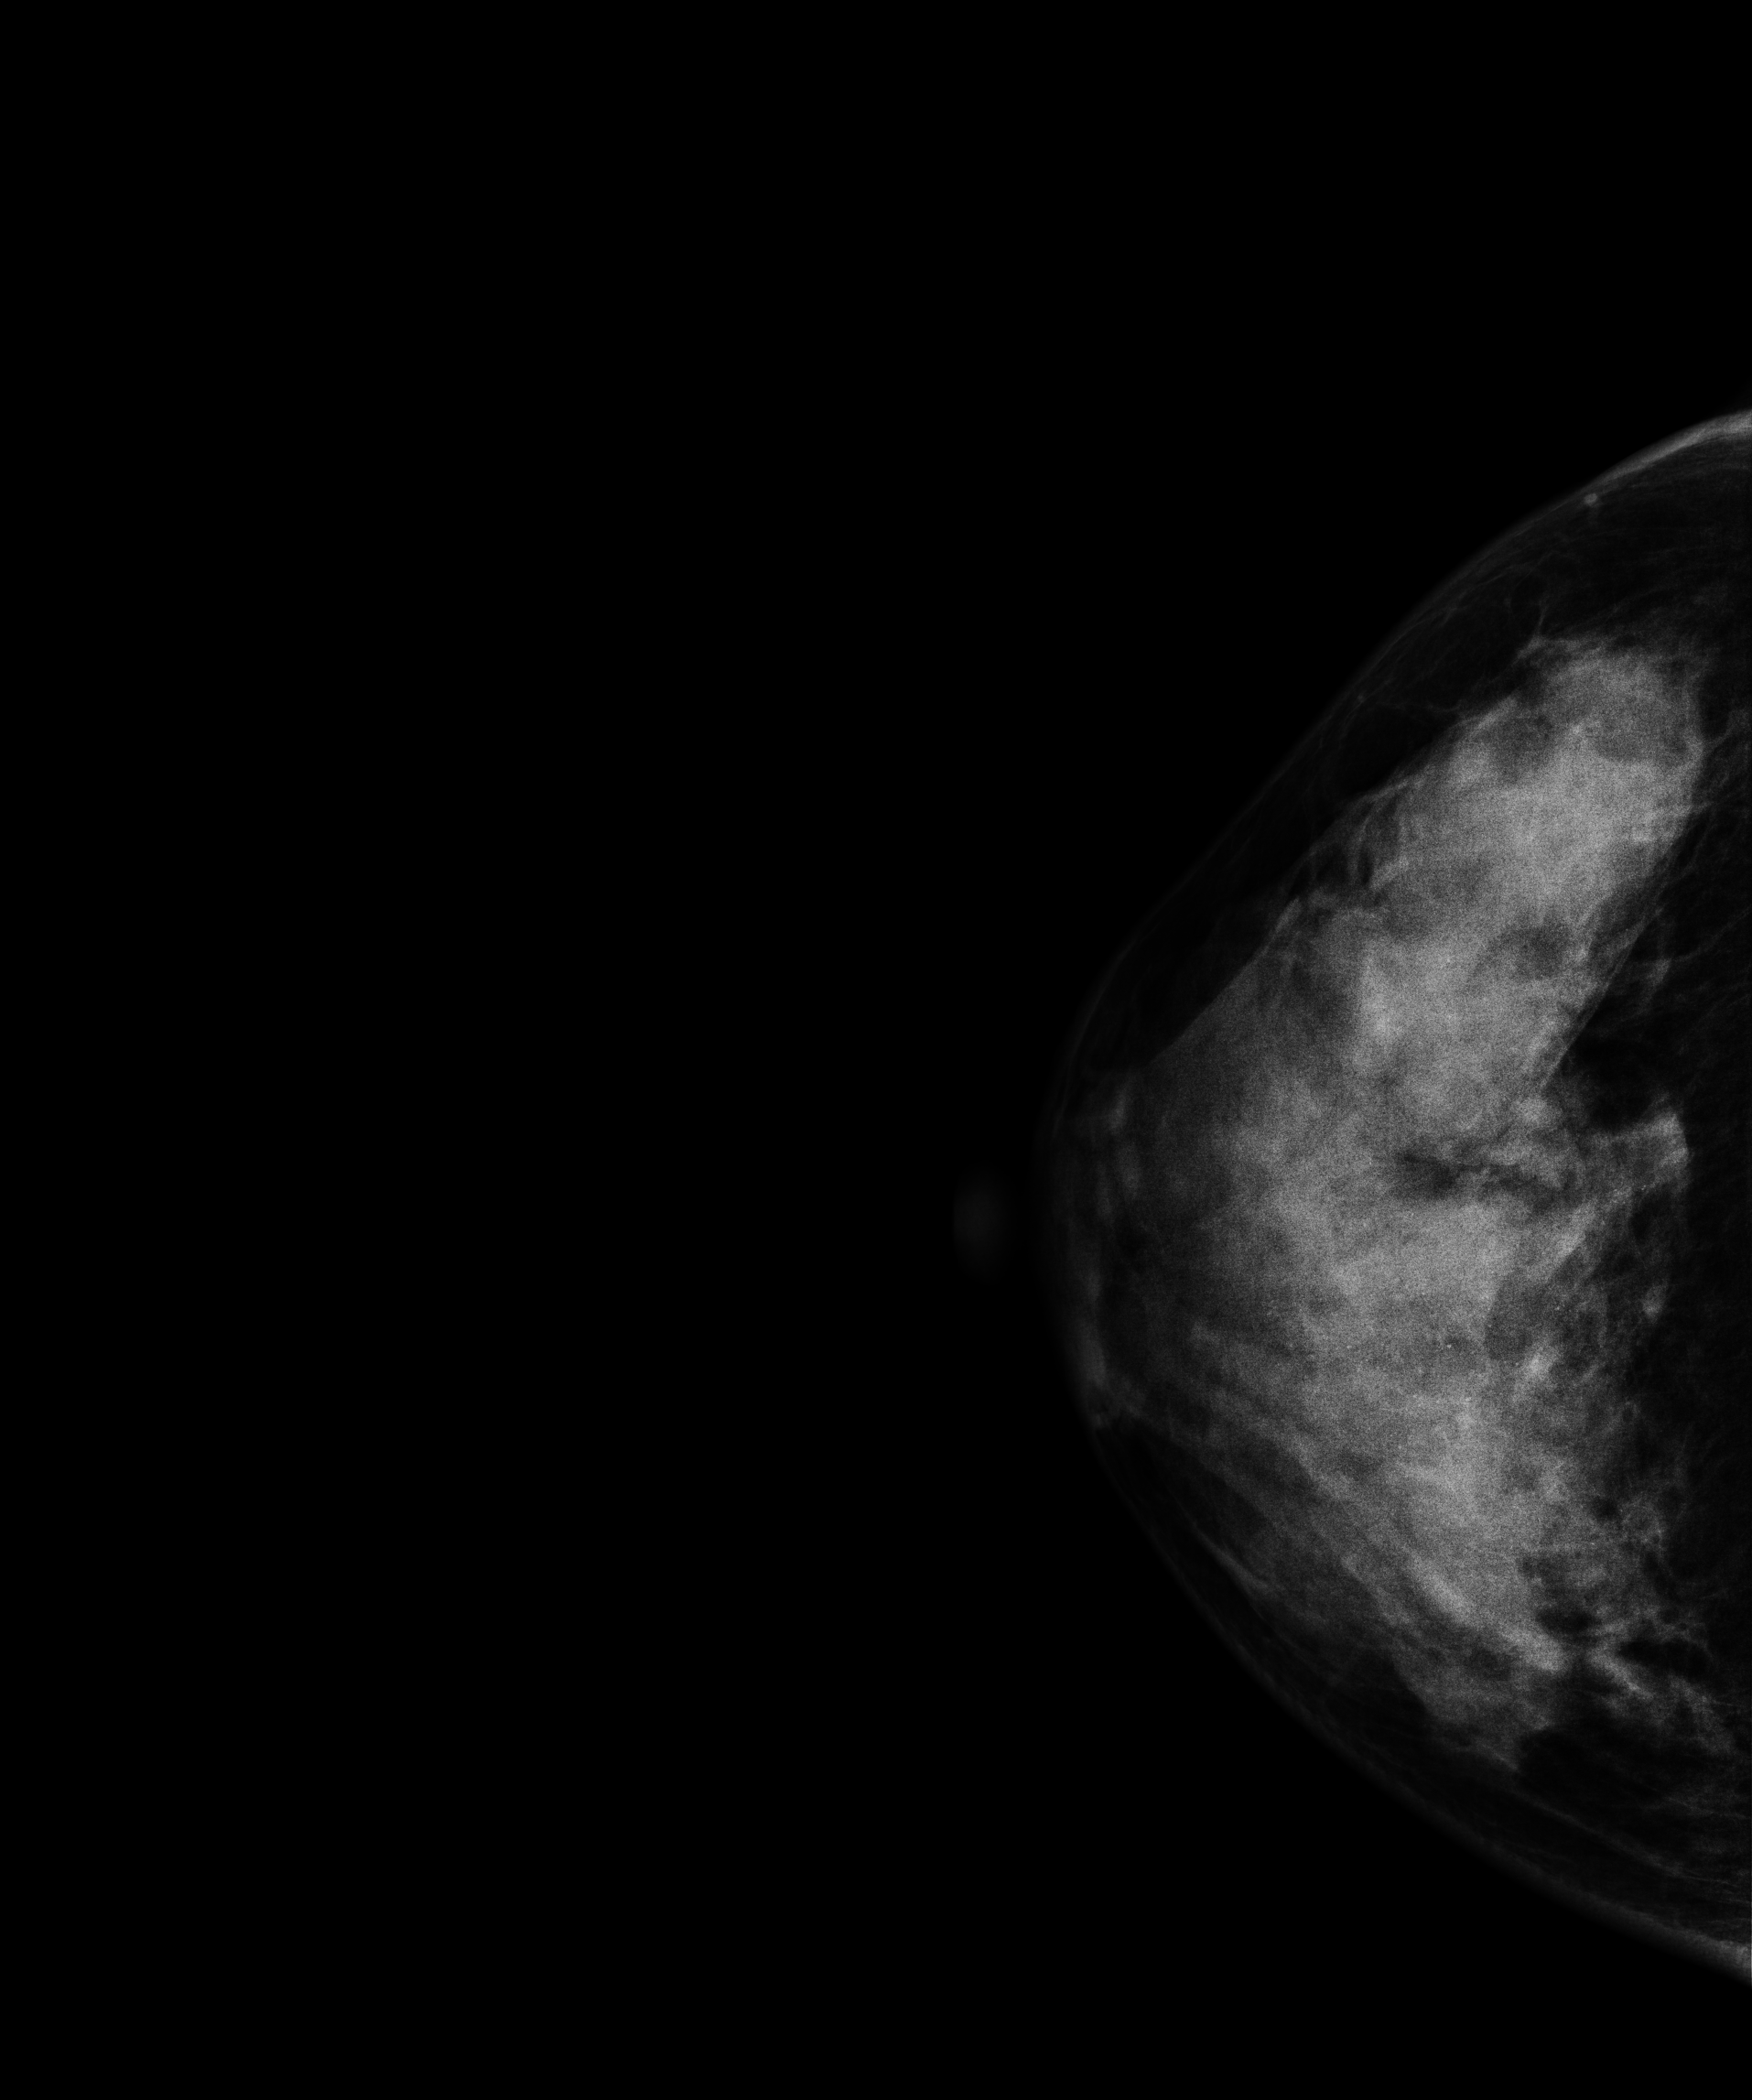
Mammogram, right breast, cranio-caudal view. Patient age 49.
This breast has calcifications, biopsy-proven malignant.